Mammogram — left MLO. 31 y/o patient.
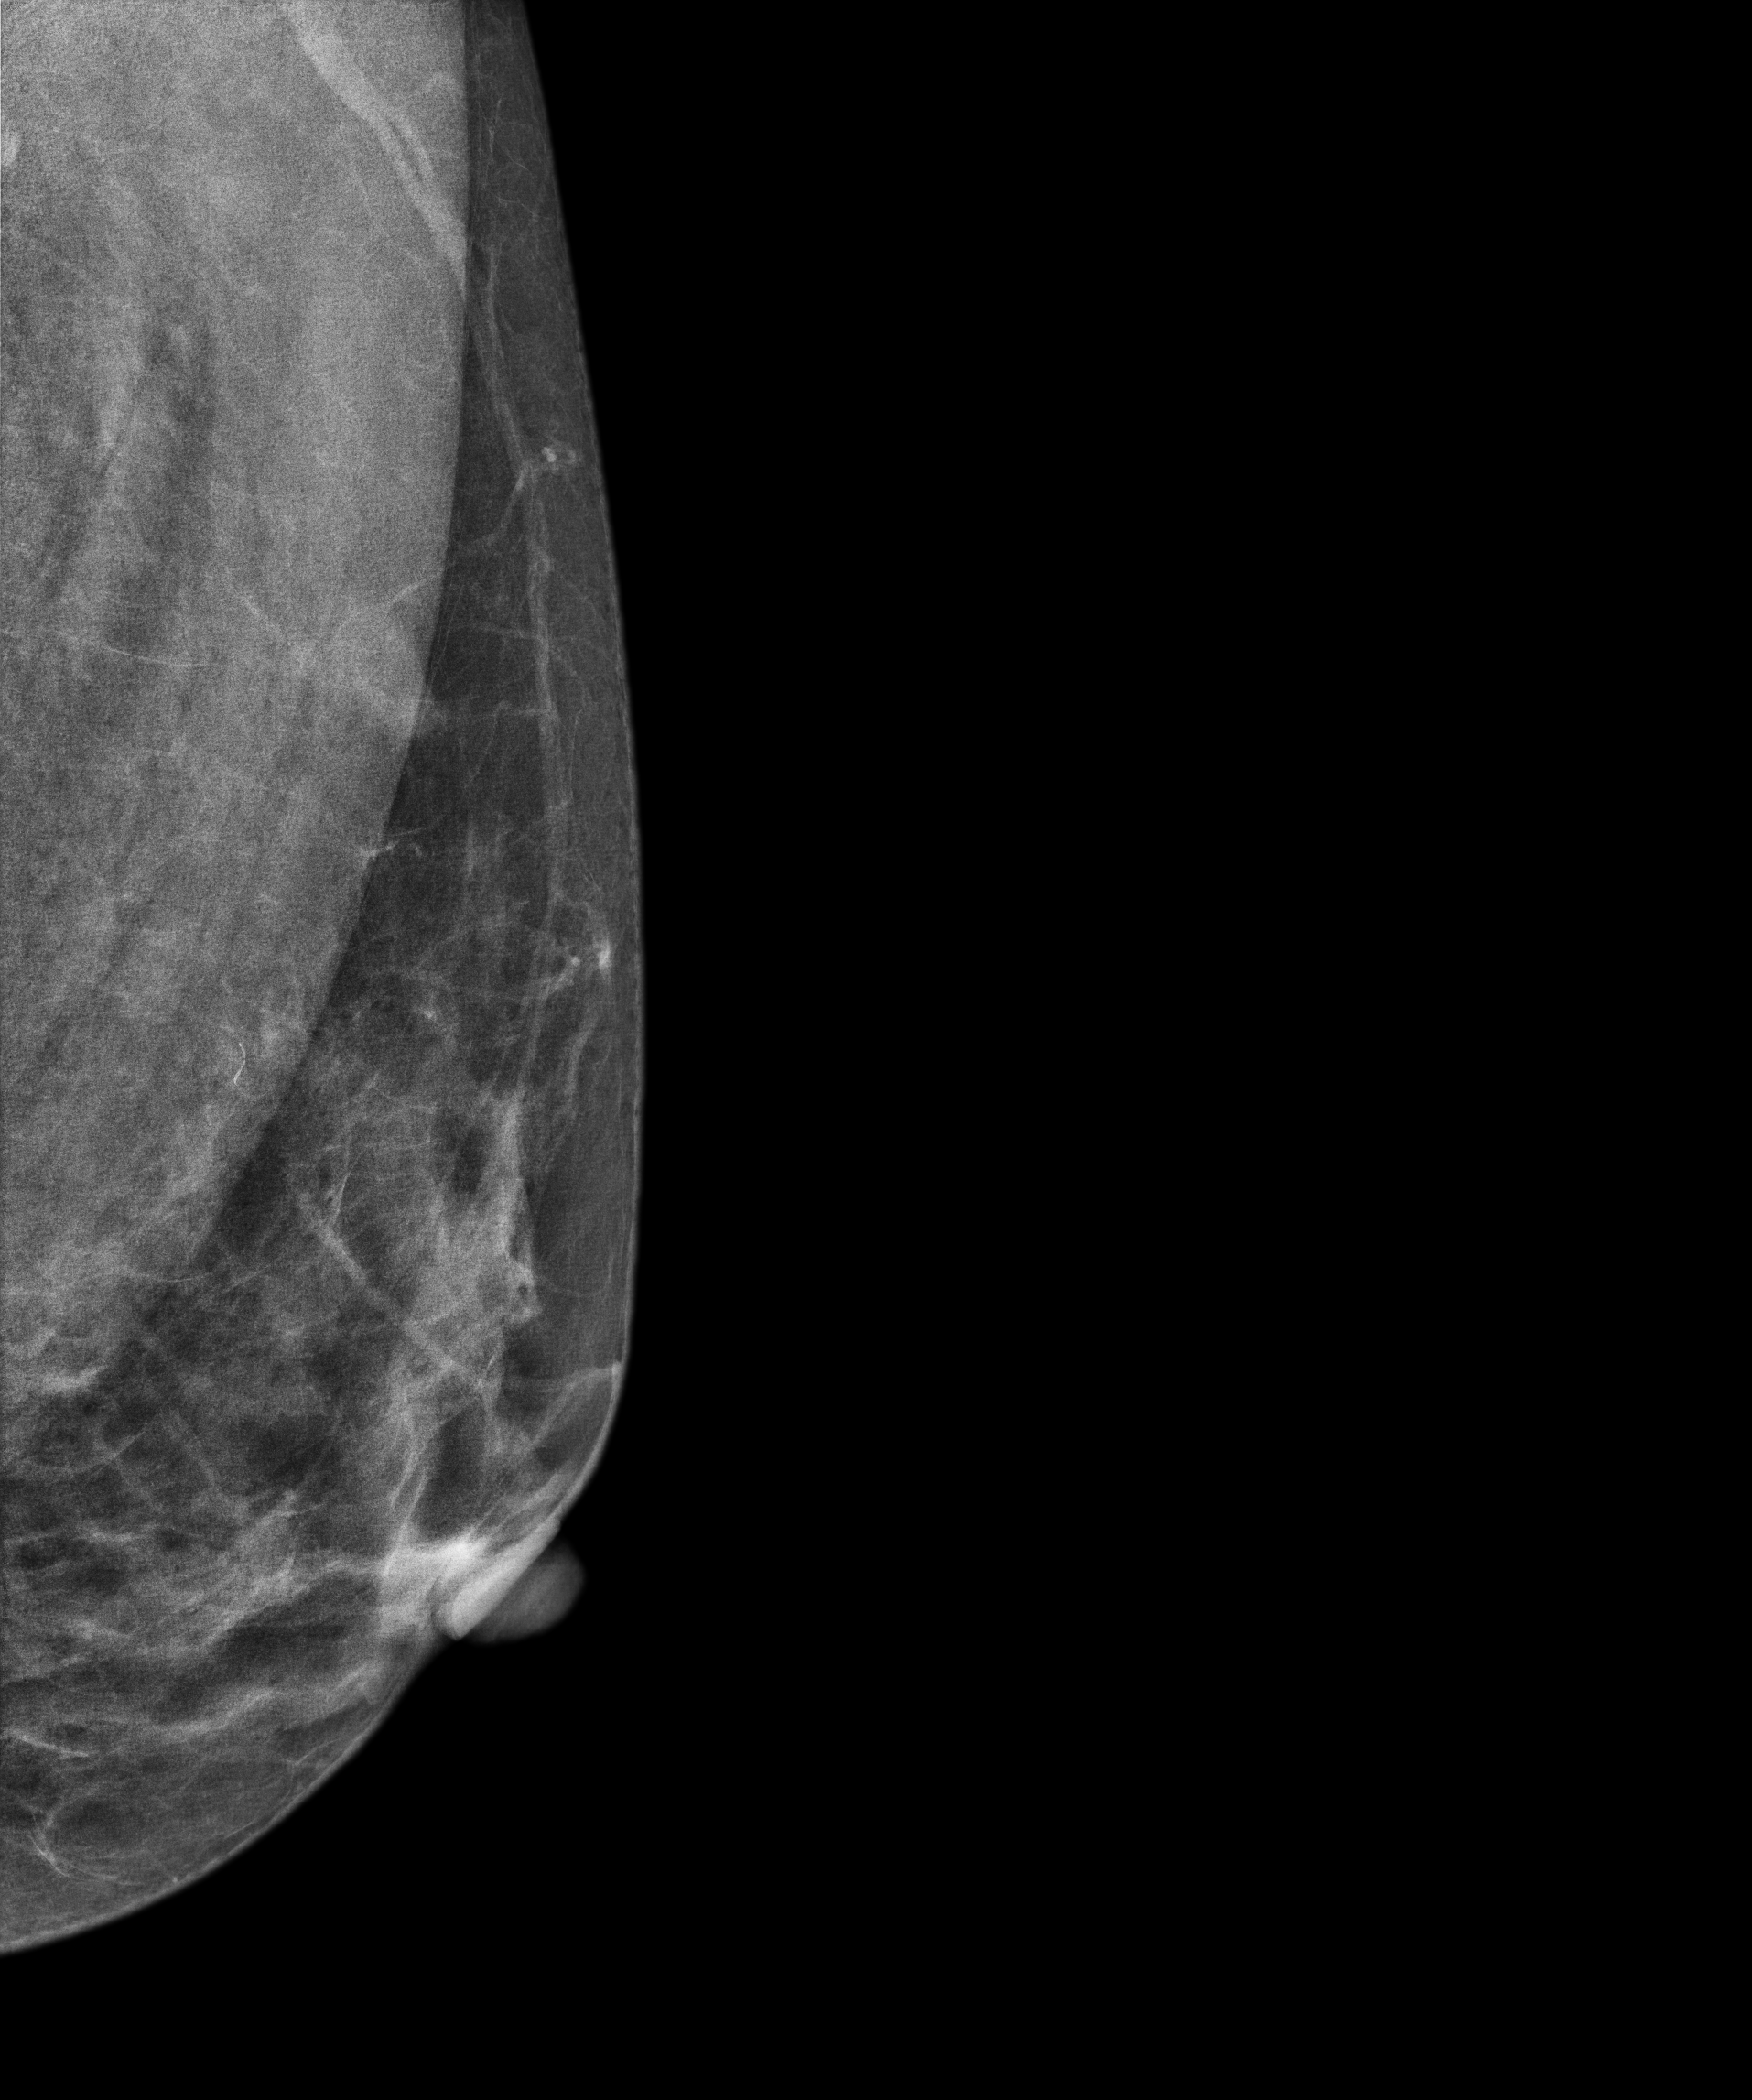
Contralateral breast — no documented abnormality on this side.